Mammogram, right breast, CC view. Patient age 40.
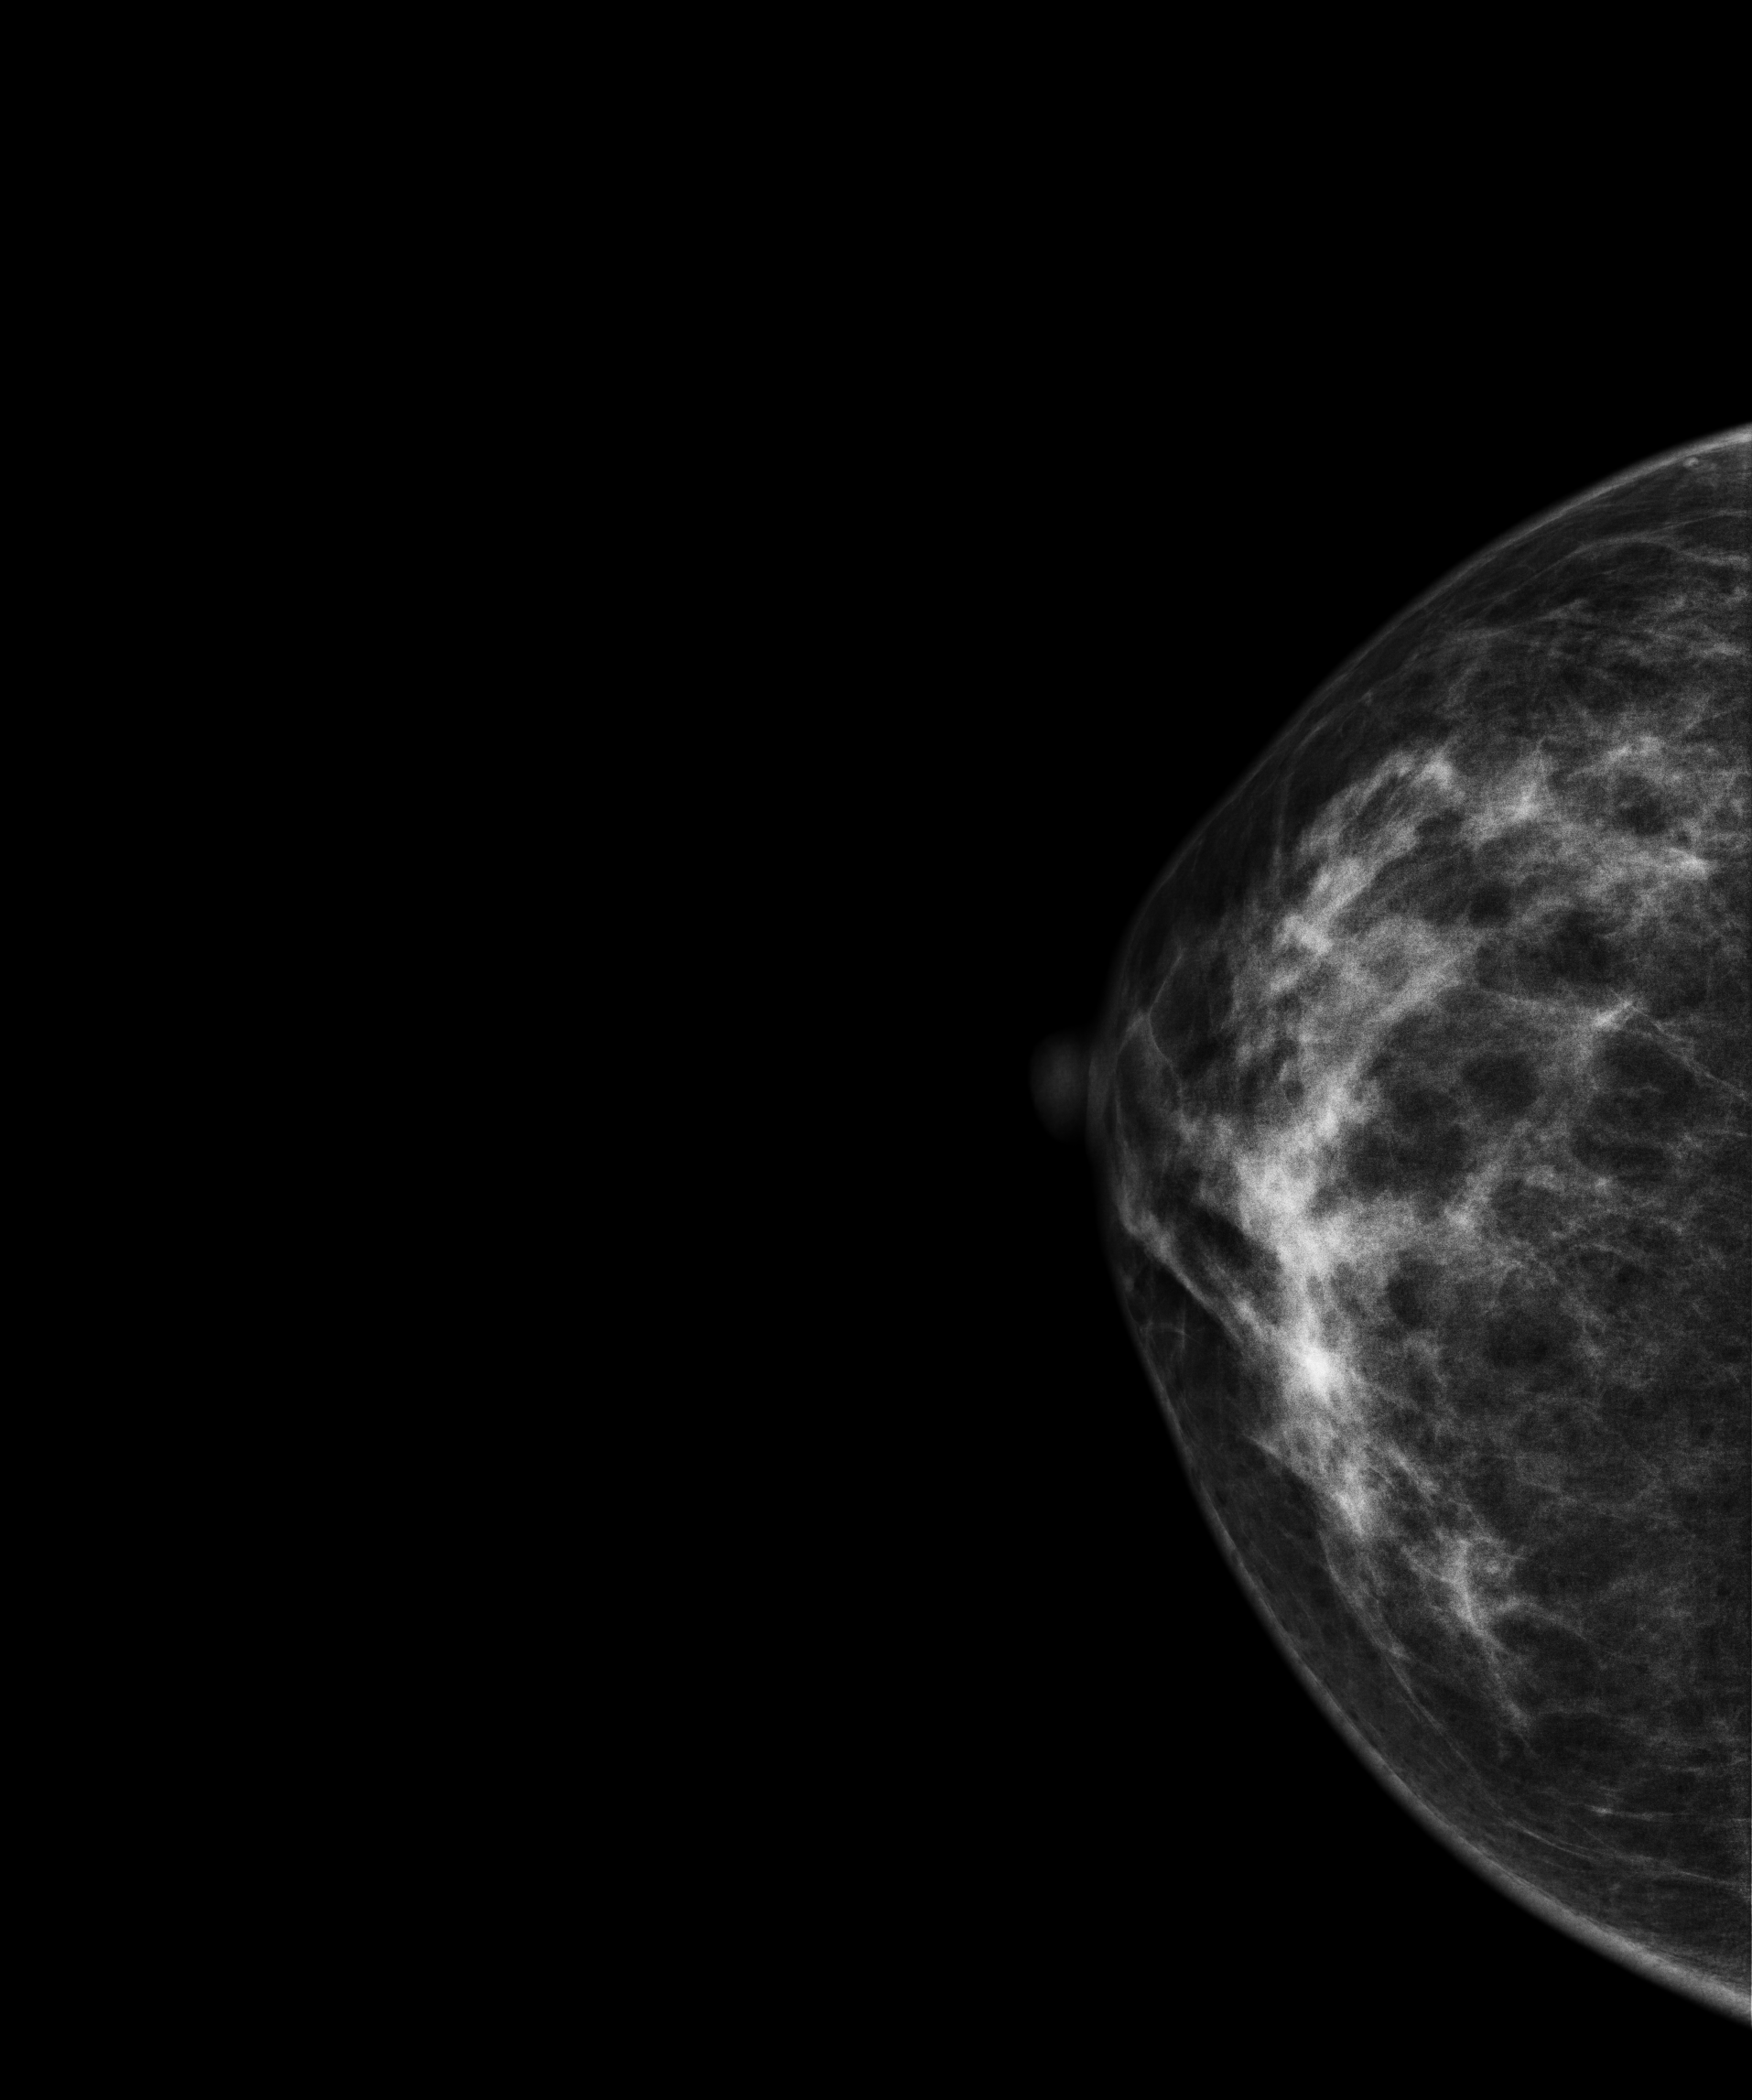
Contralateral breast — no documented abnormality on this side.